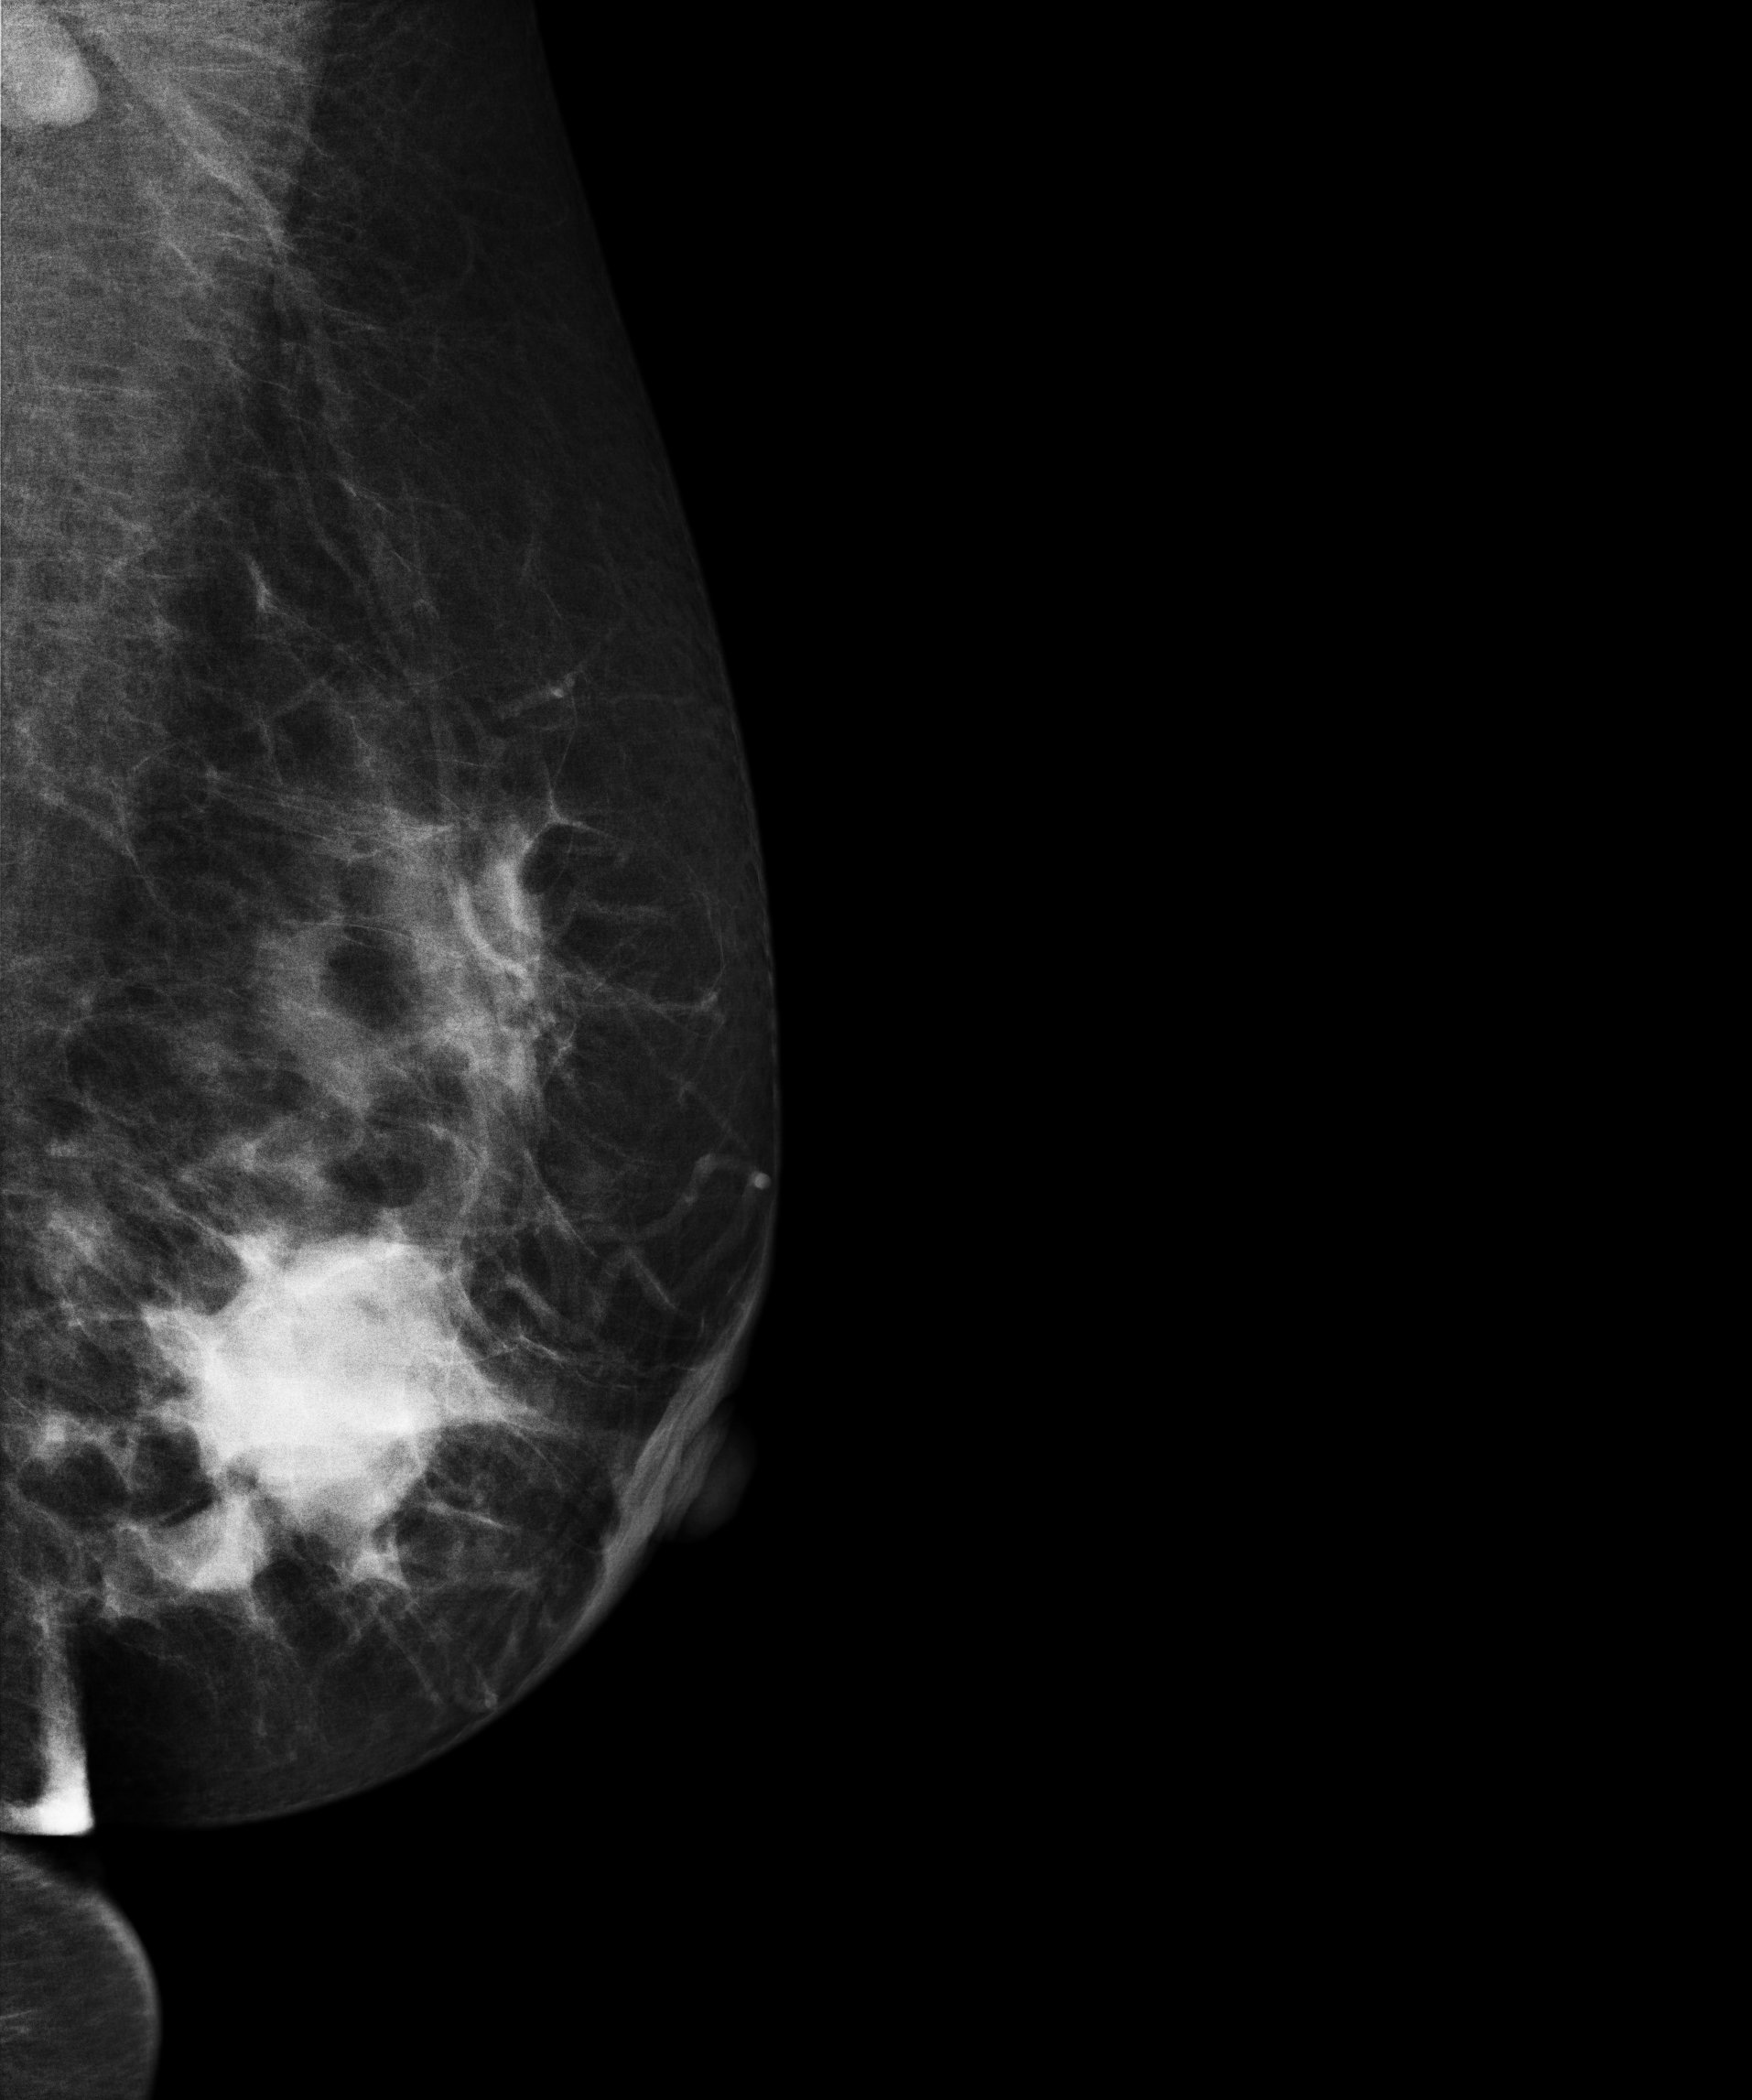
Mammogram — left medio-lateral oblique. 48-year-old patient.
This breast has a mass, pathology-confirmed malignant. Molecular subtype: HER2-enriched.